Left-breast mammogram, cranio-caudal. 37-year-old patient.
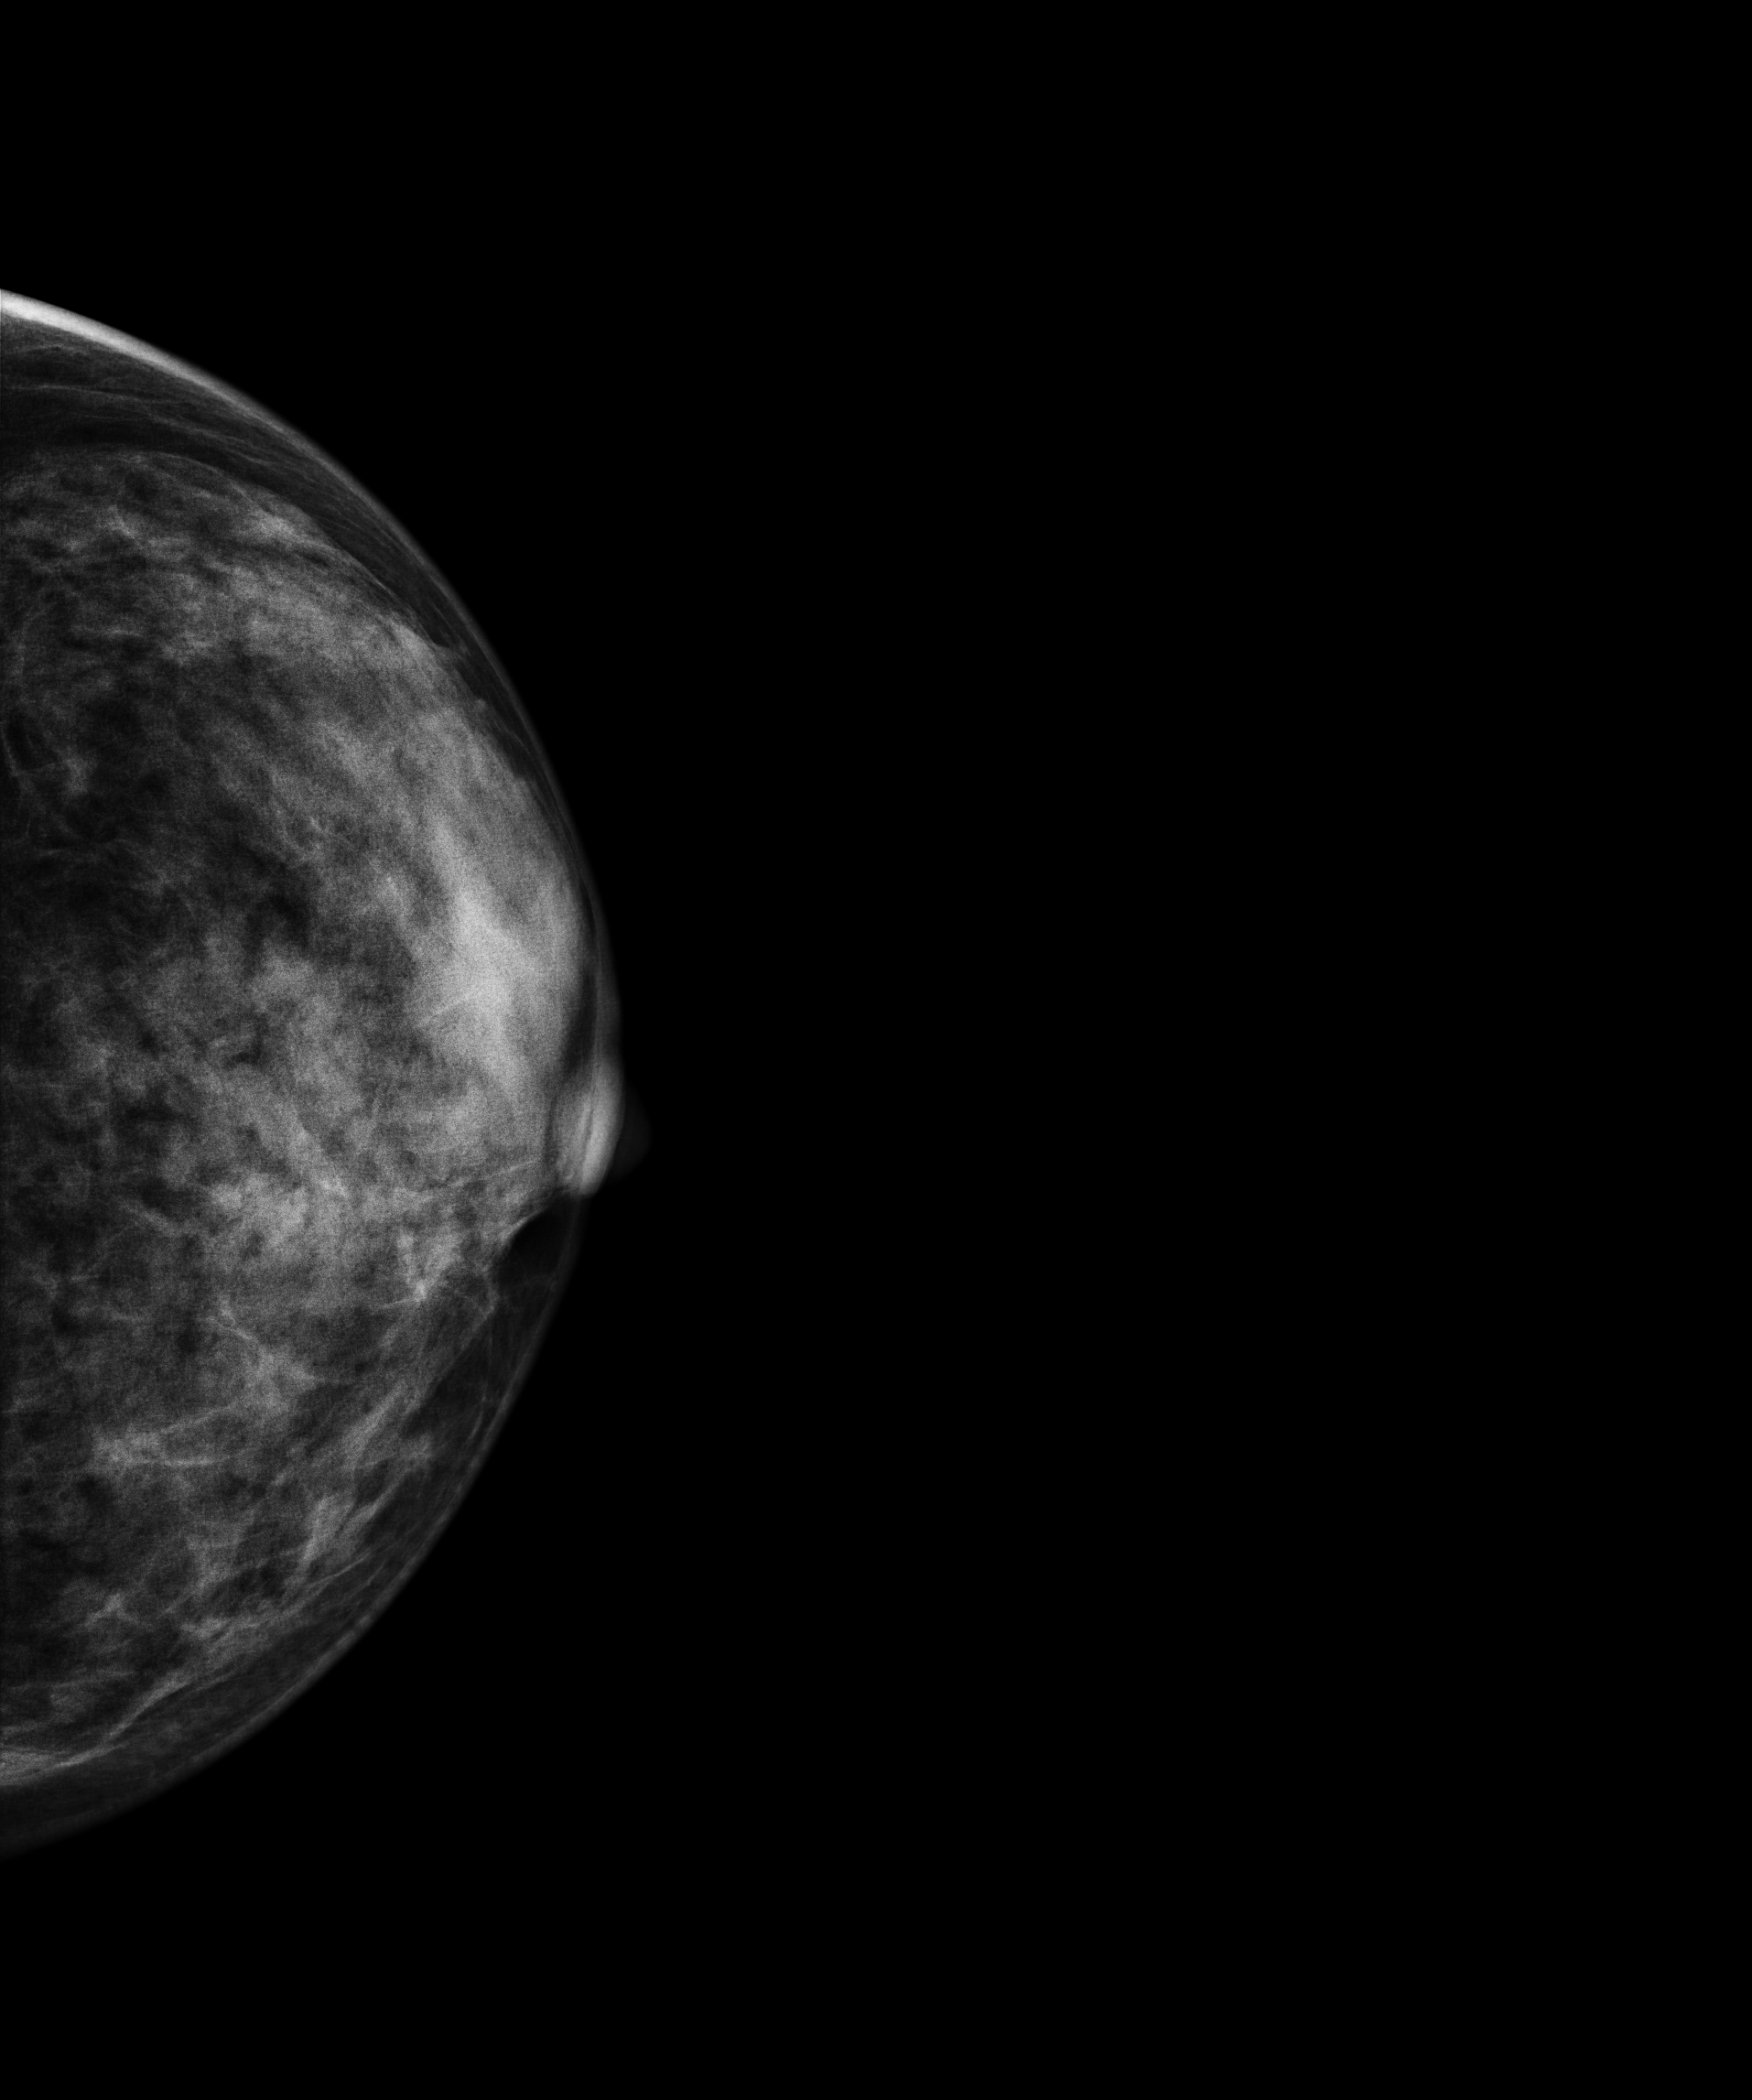
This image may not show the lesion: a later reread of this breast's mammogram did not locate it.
This breast has a mass, histologically confirmed benign.